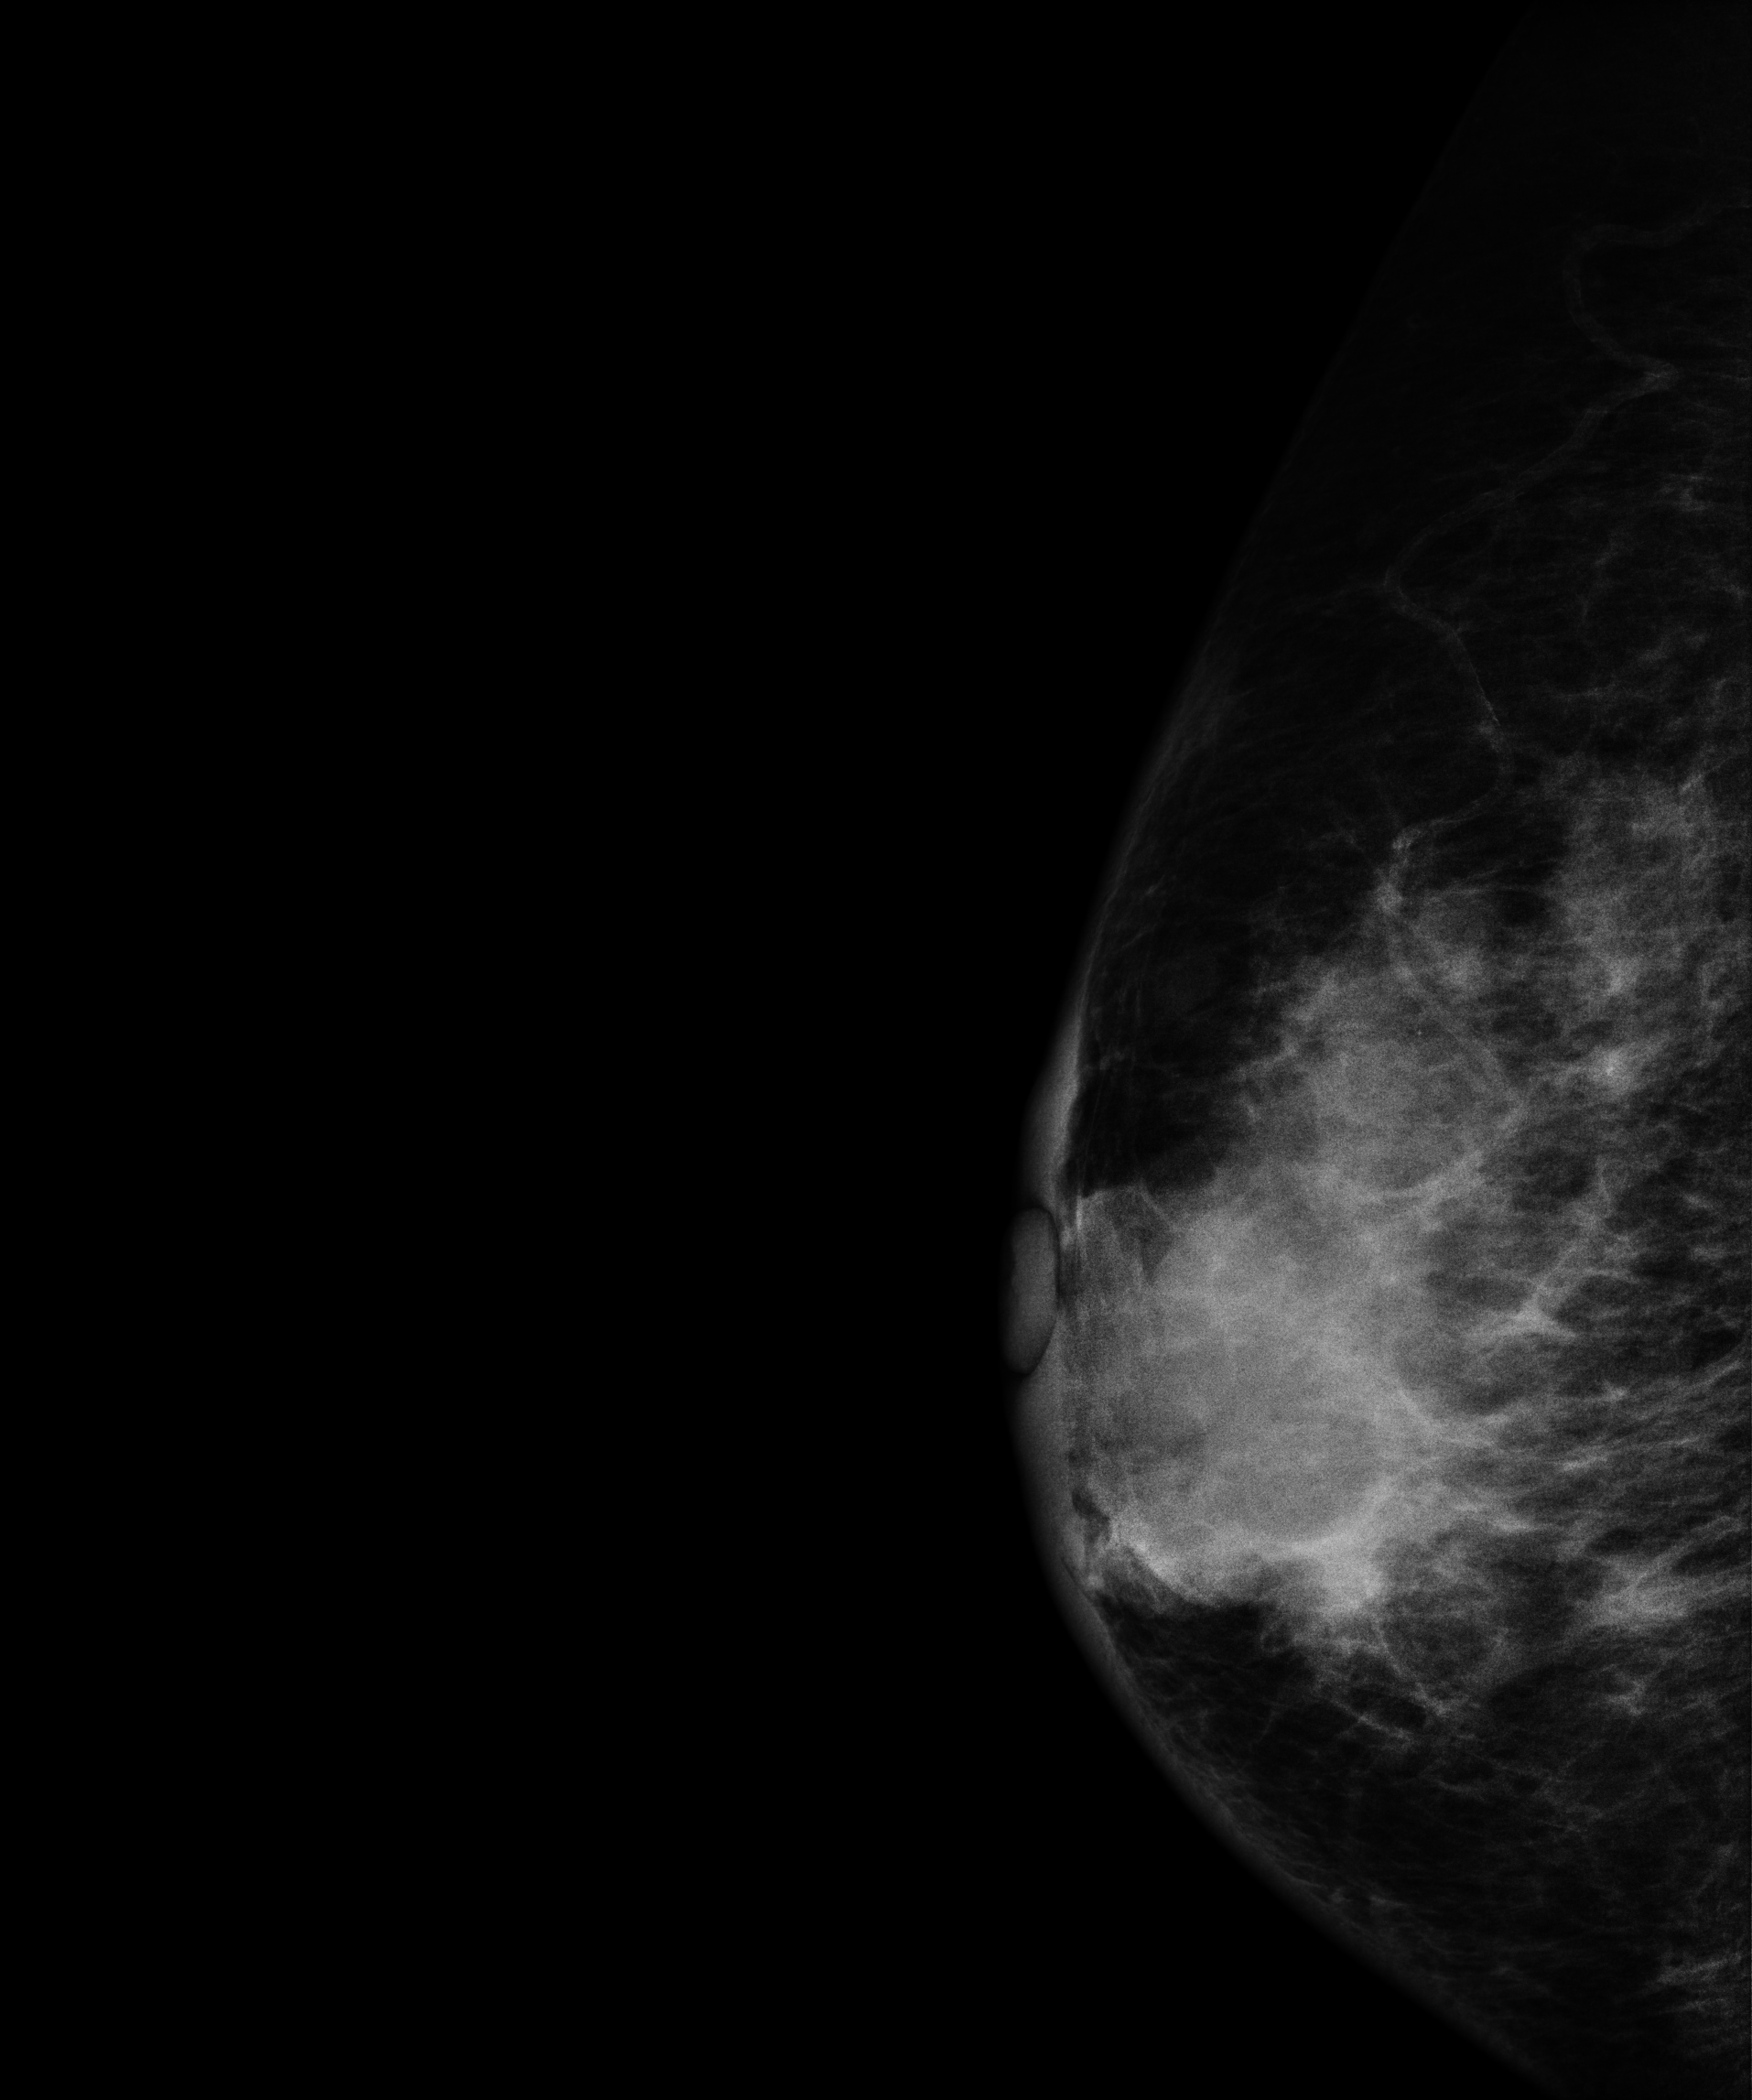
Digital mammography. Right breast, medio-lateral oblique projection. 58-year-old patient.
This breast has a mass, pathology-confirmed malignant.